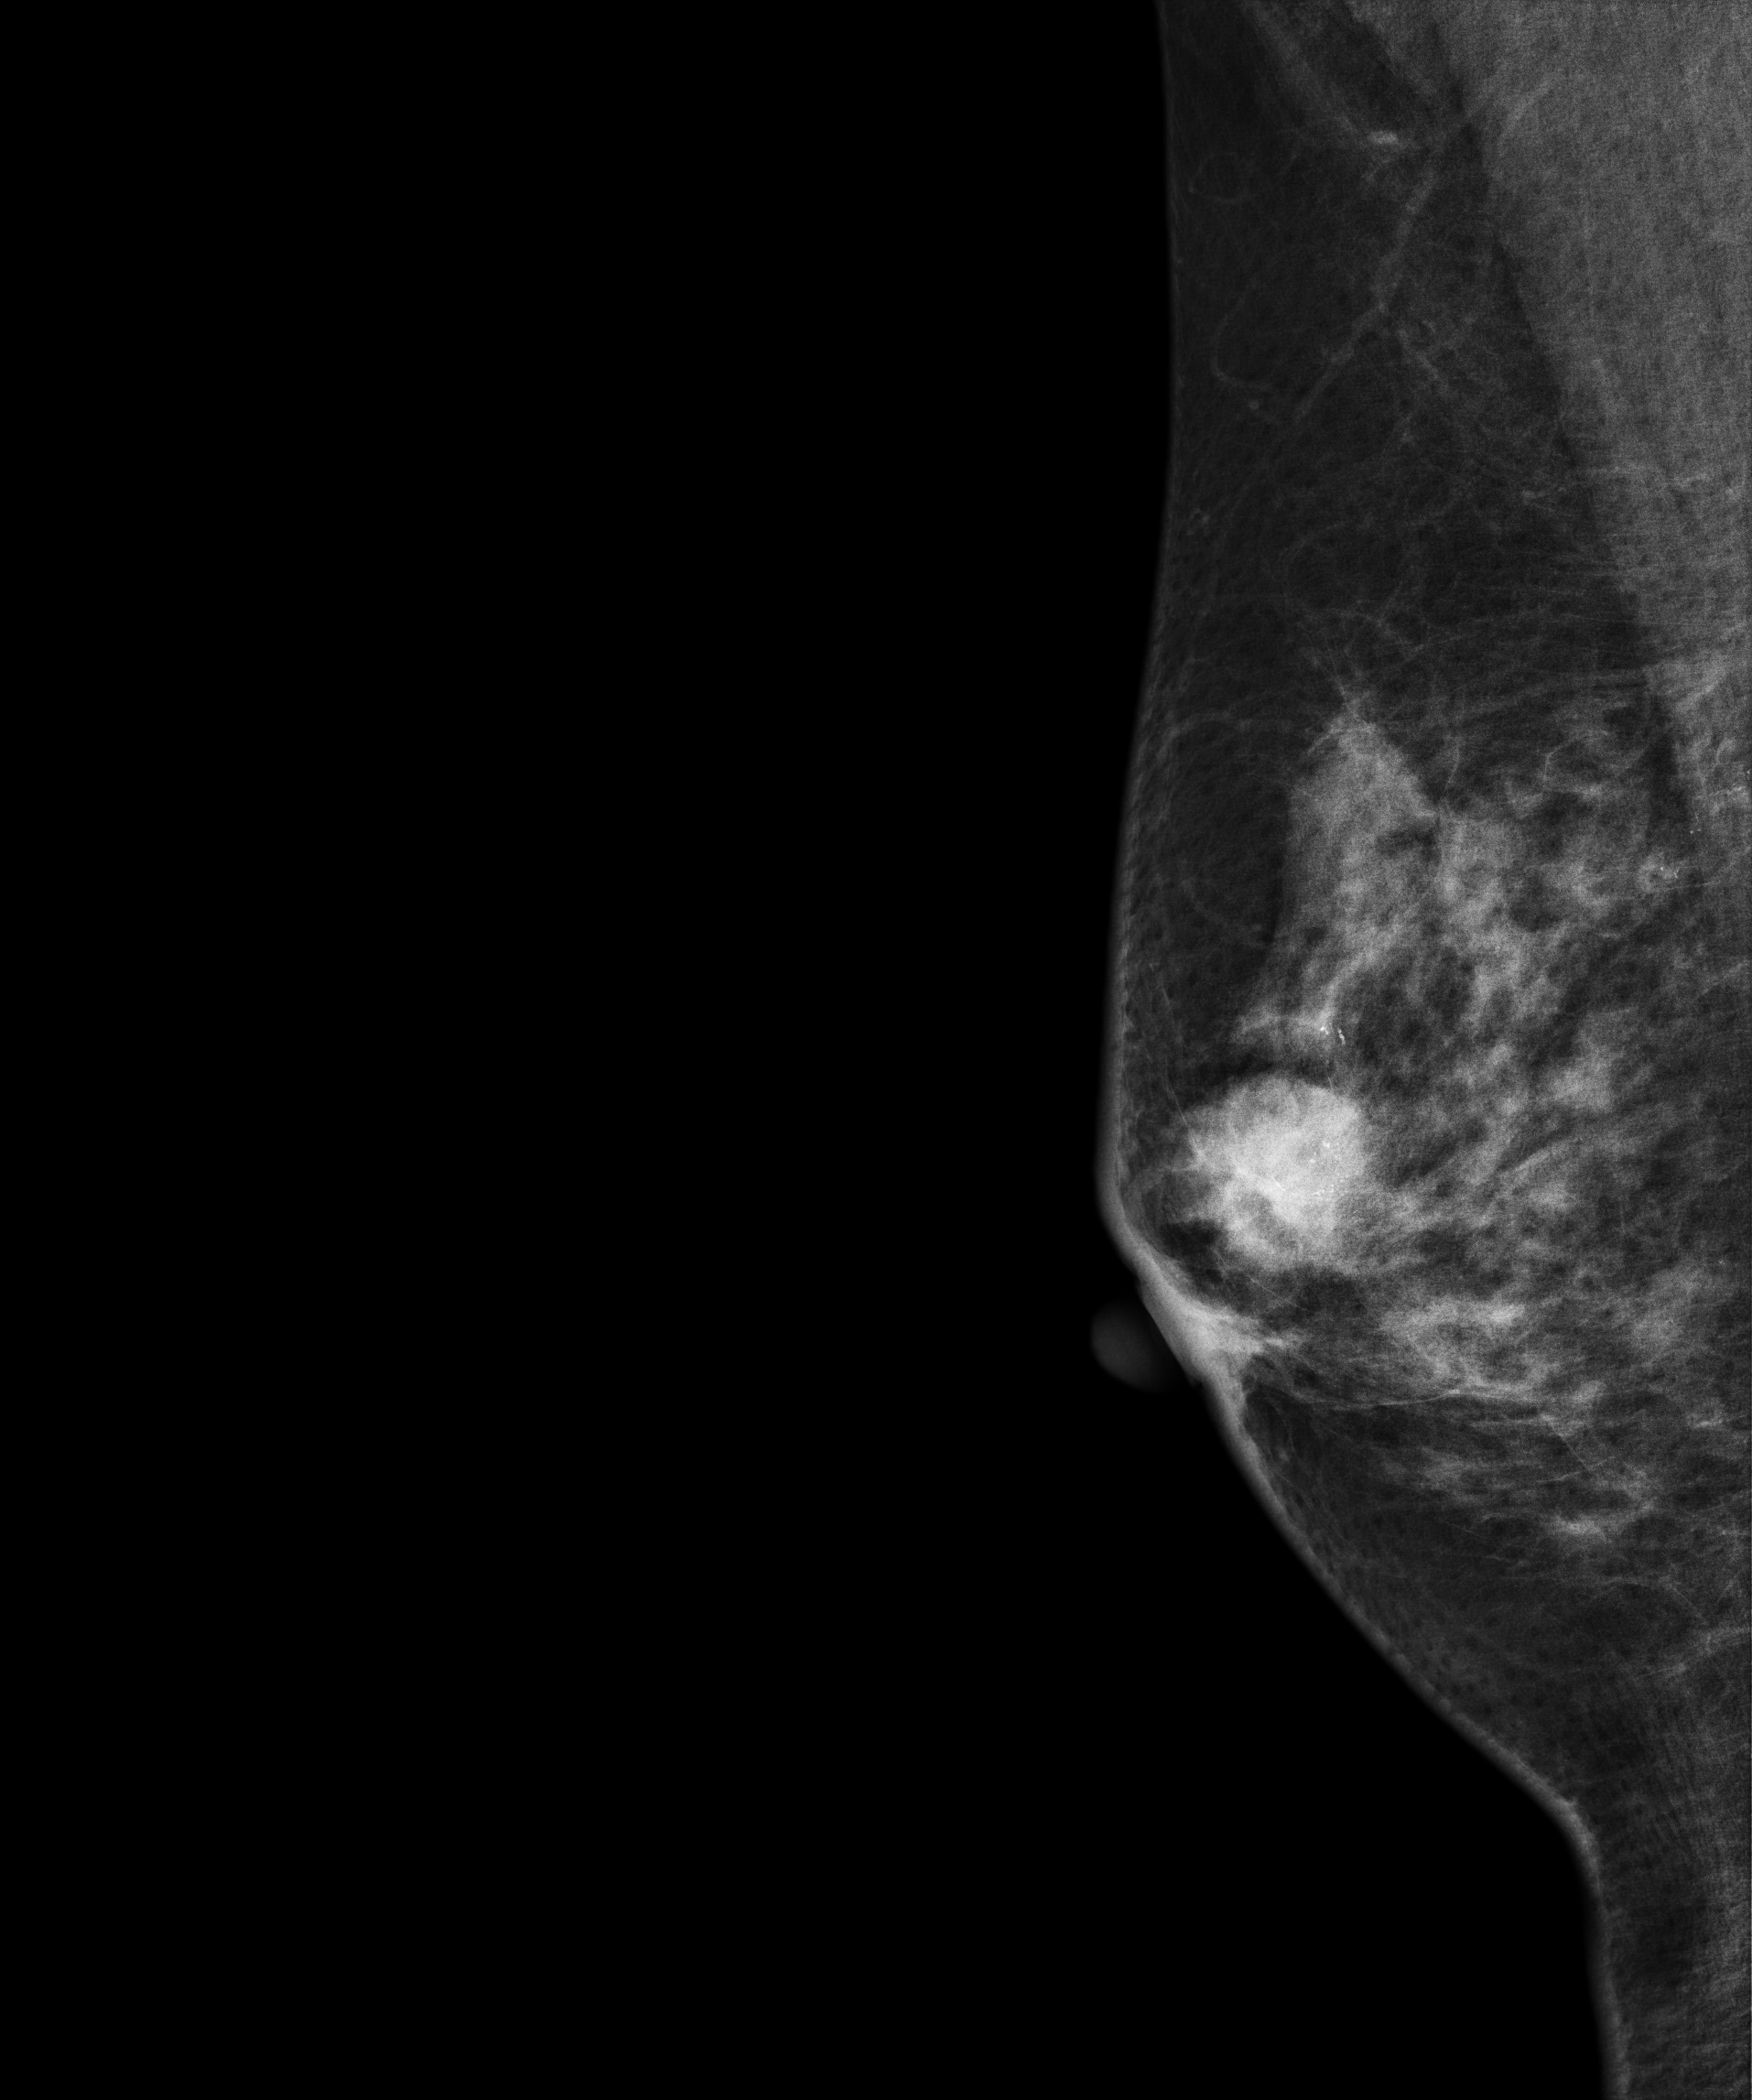
MLO mammogram of the right breast. 56-year-old patient.
This breast has a mass and calcifications, histologically confirmed malignant. Molecular subtype: luminal B.